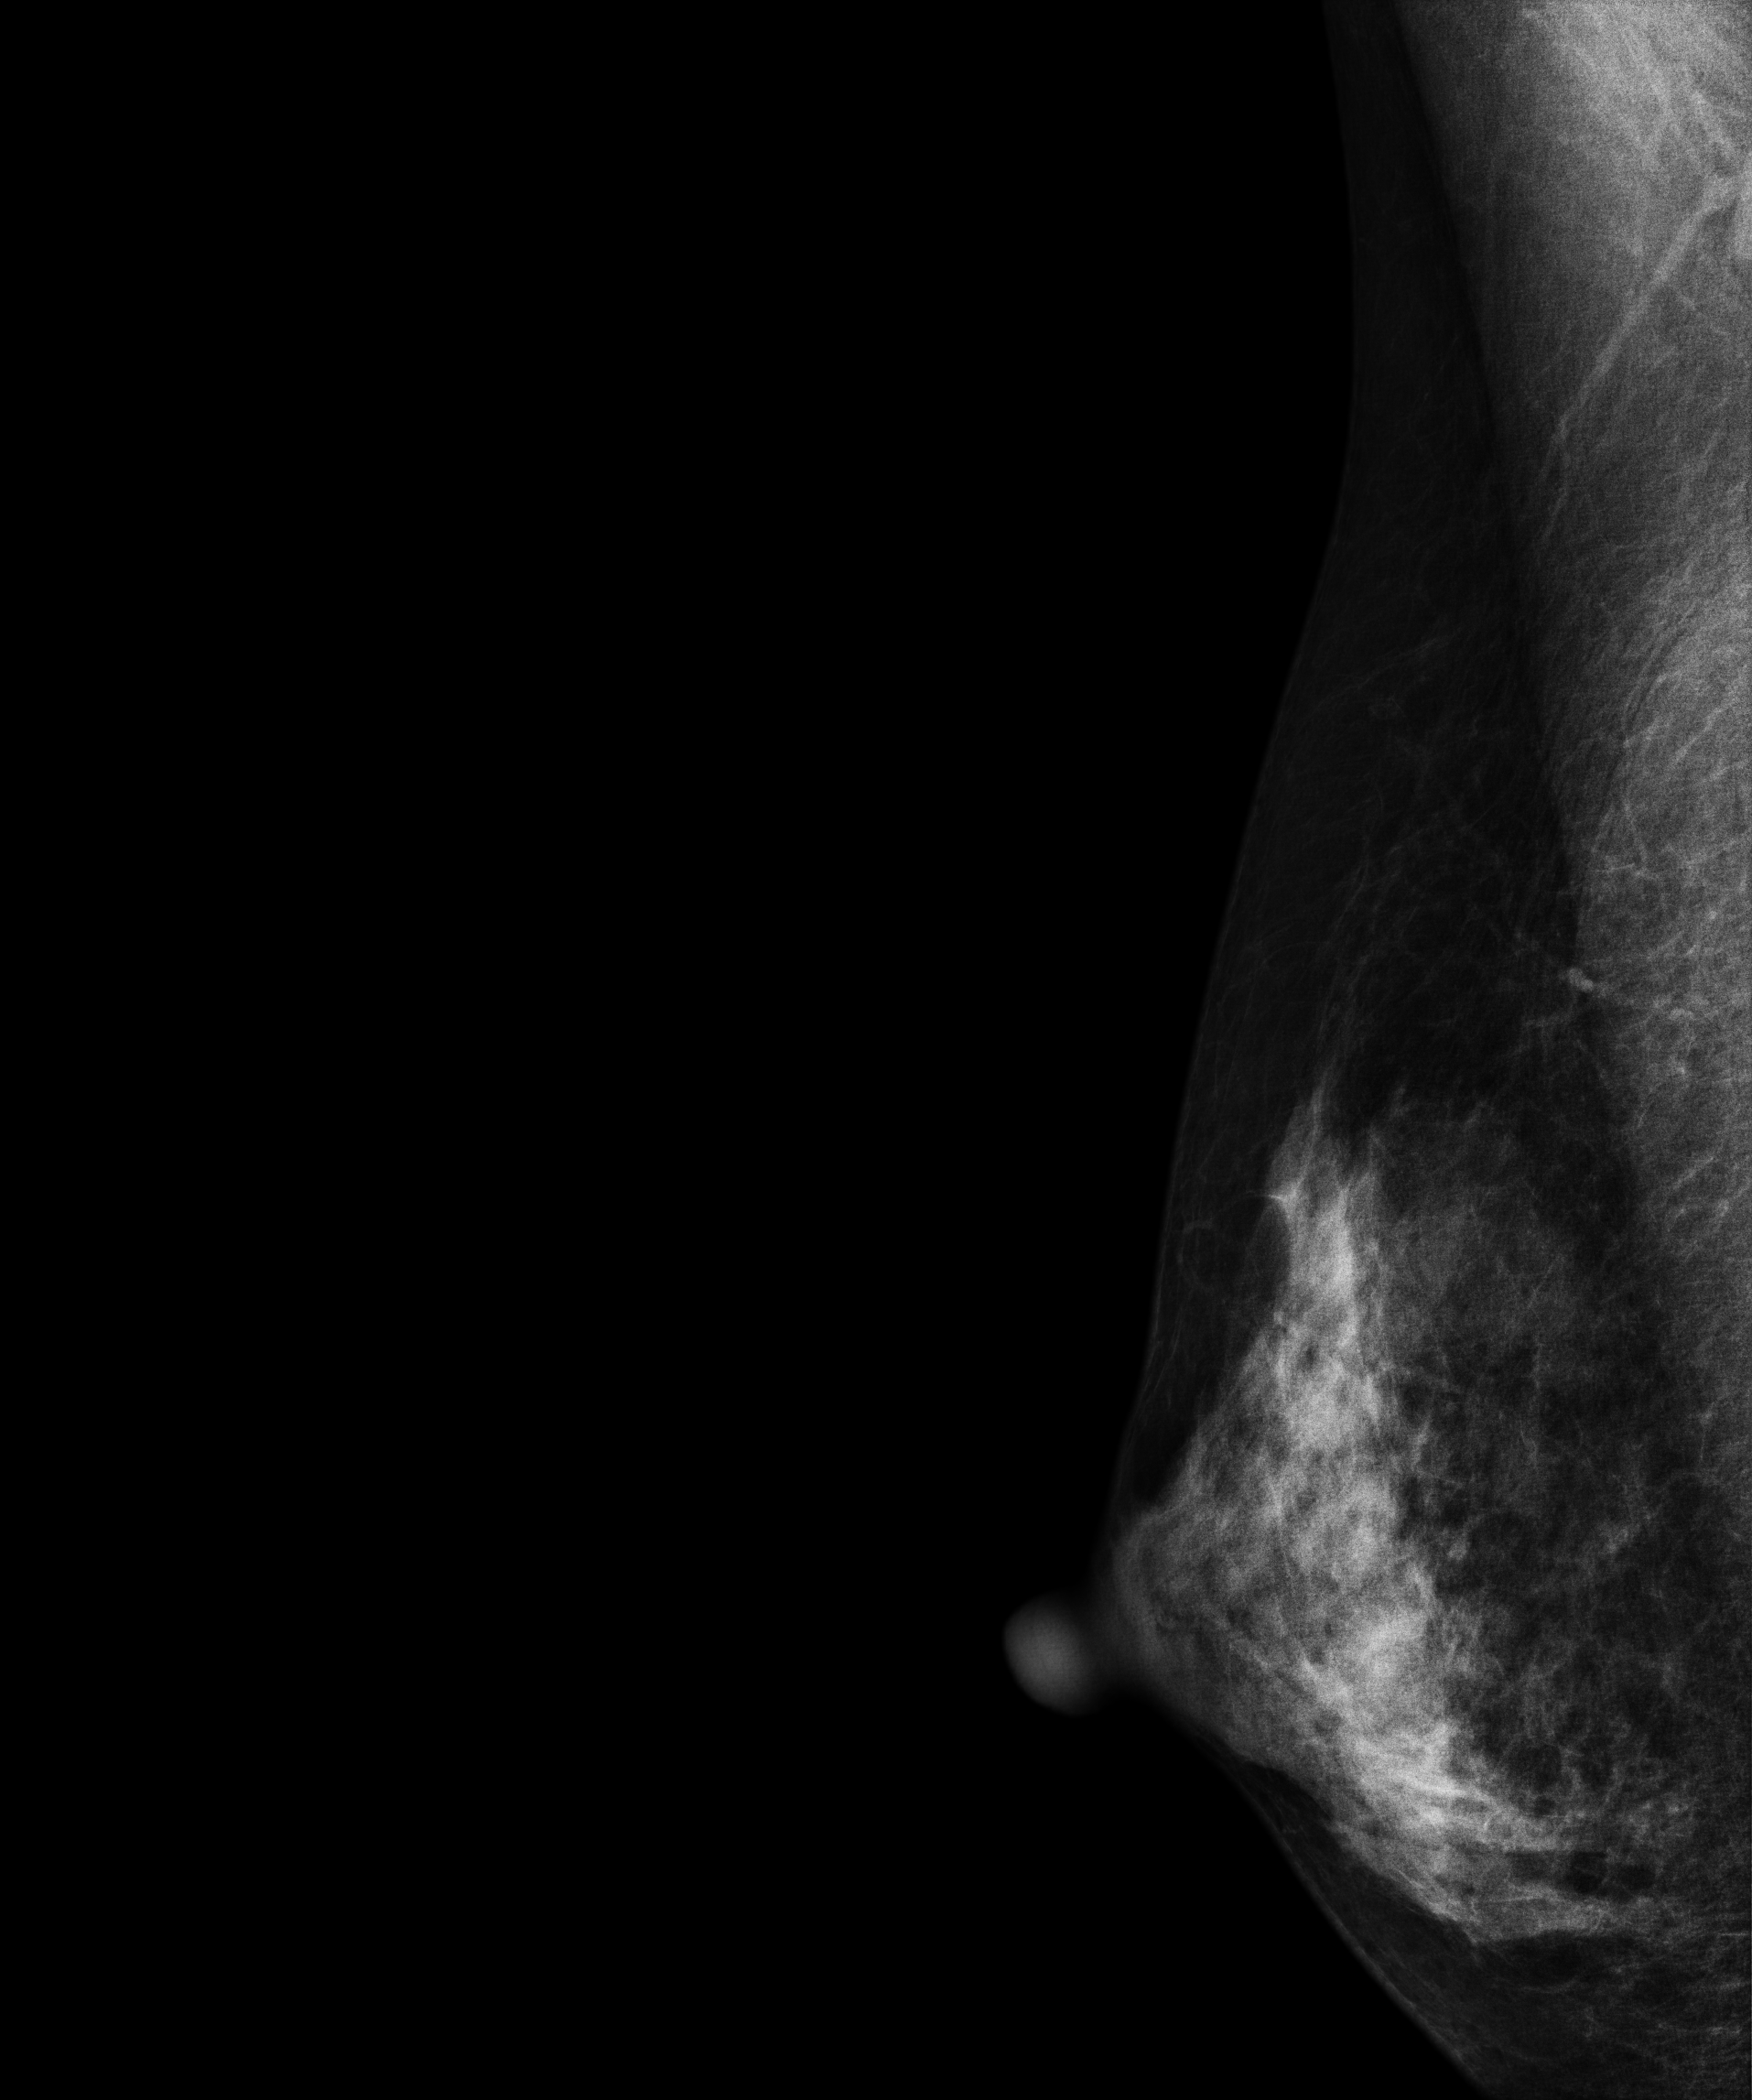
Mammogram, right breast, MLO view. 52 y/o patient.
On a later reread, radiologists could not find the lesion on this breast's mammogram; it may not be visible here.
This breast has a mass and calcifications, histologically confirmed benign.